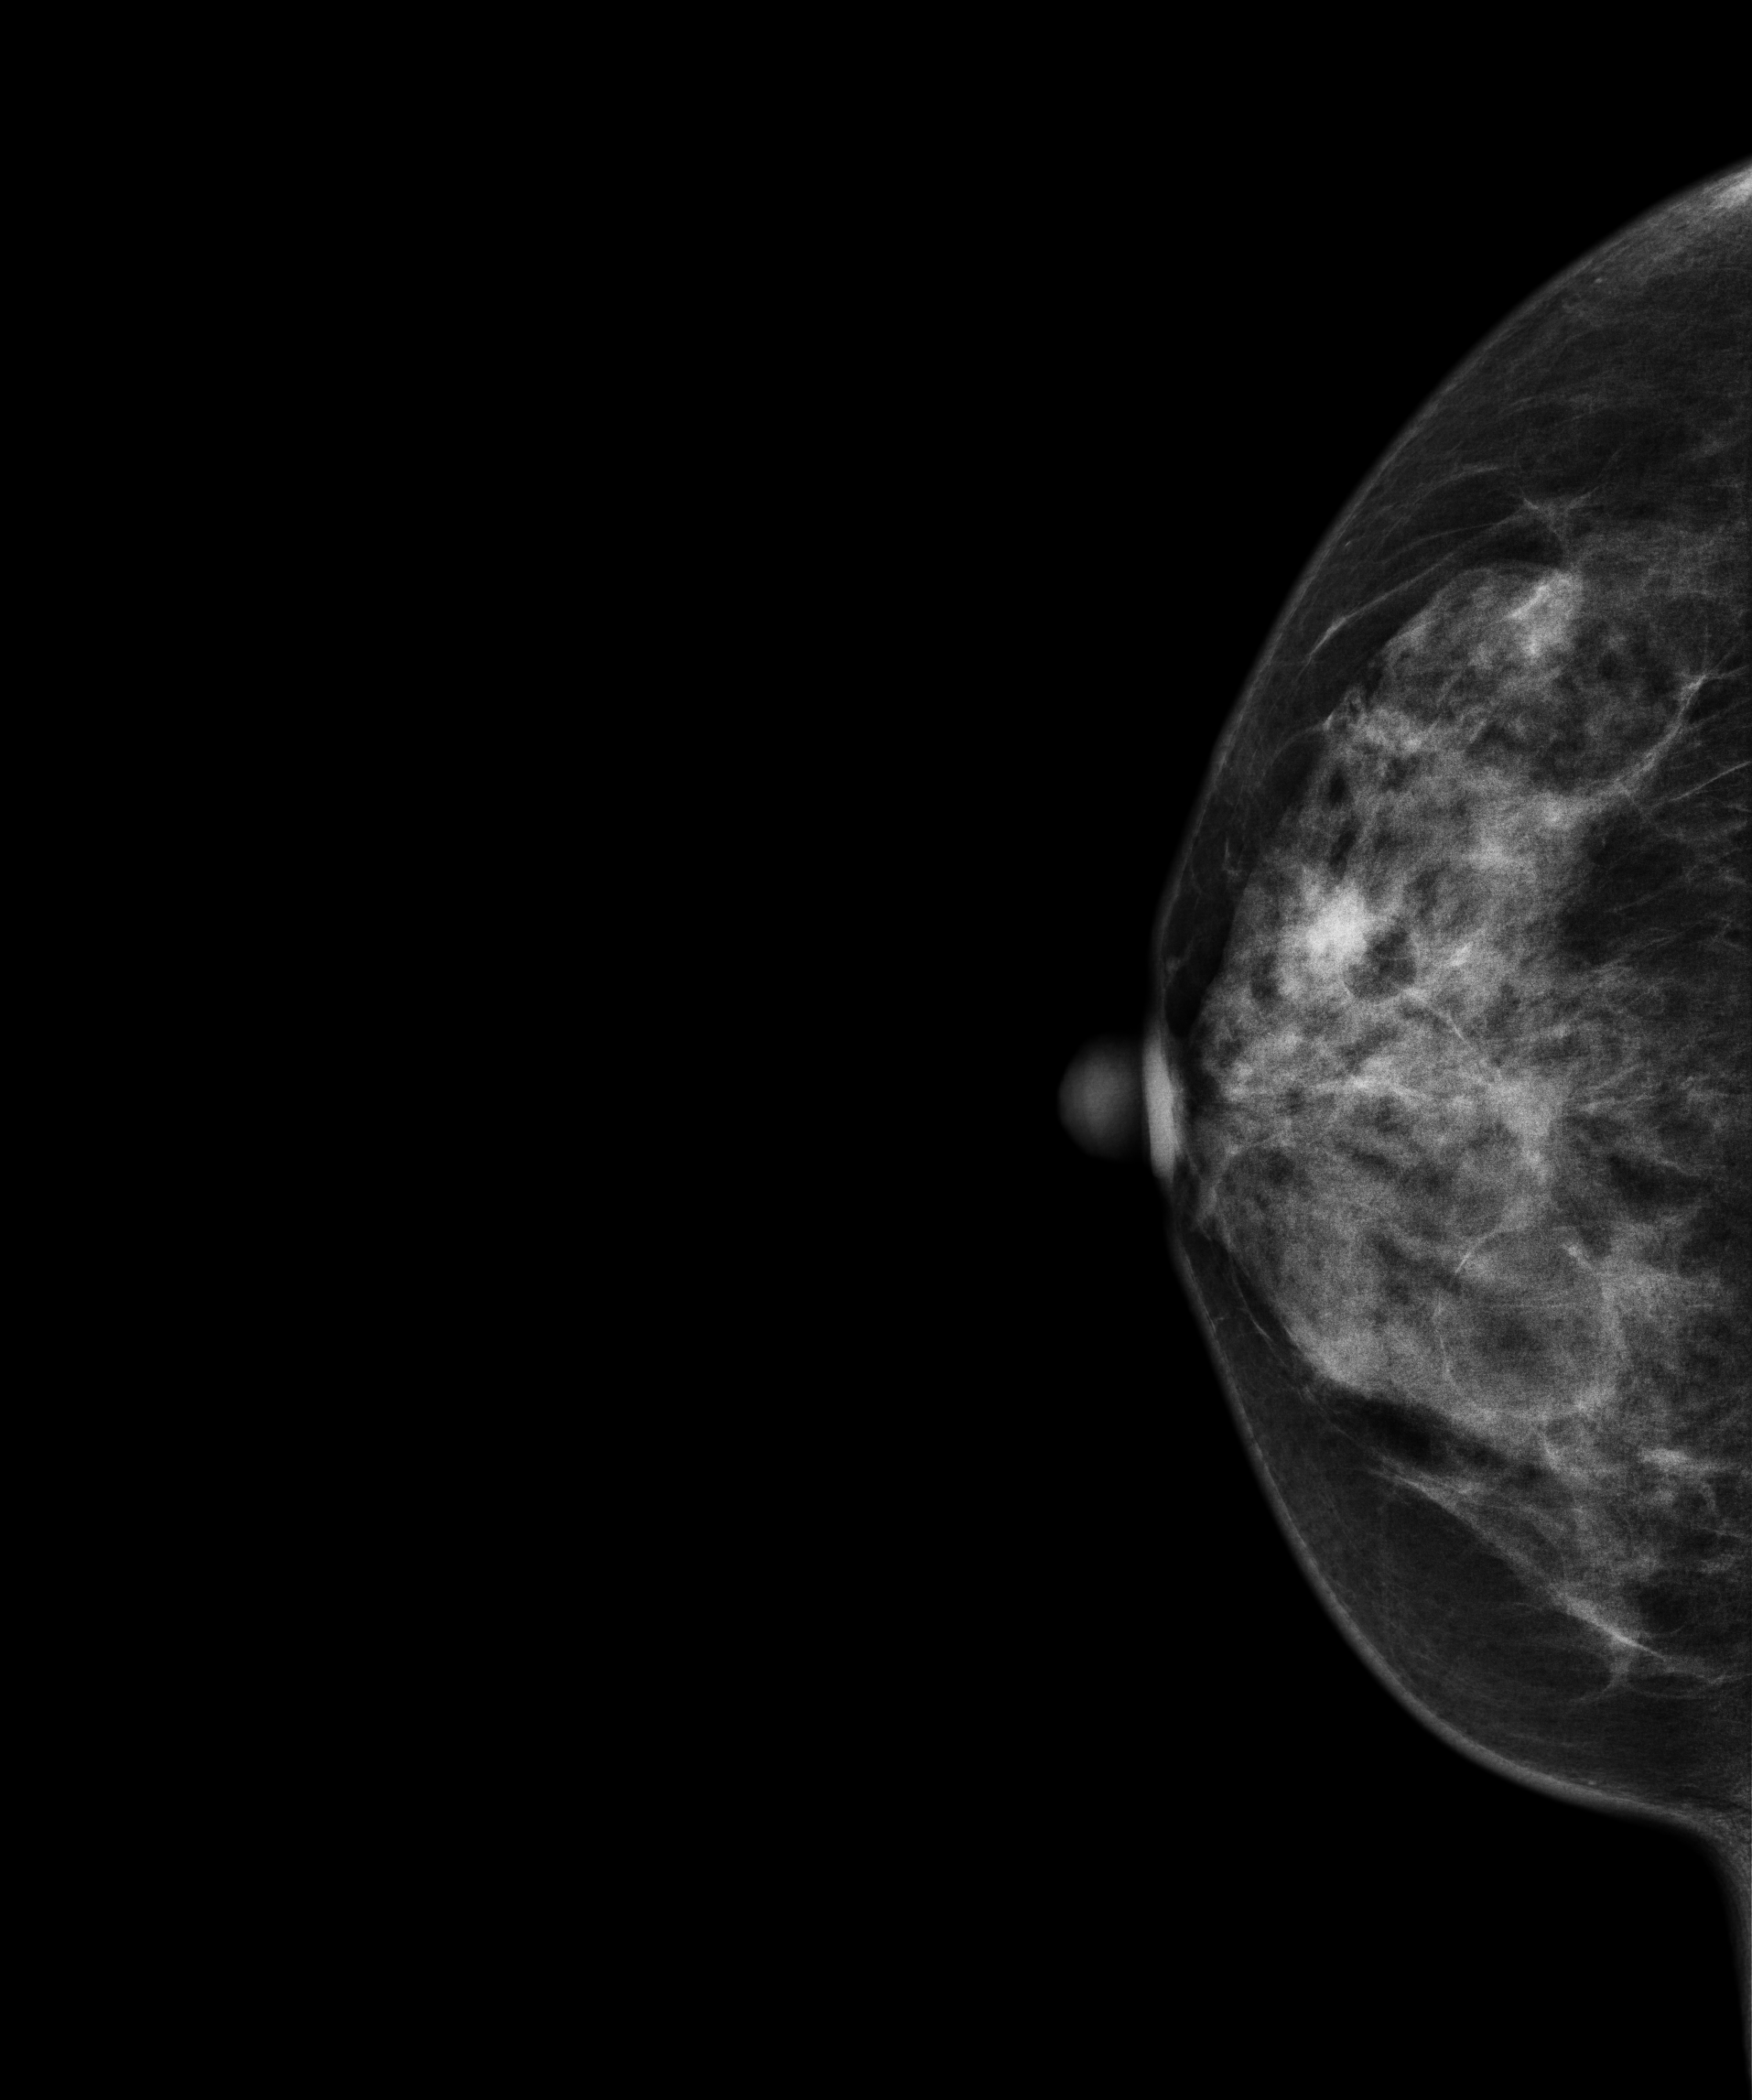
Mammogram — right CC. 51 y/o patient.
This breast has a mass, histologically confirmed benign.